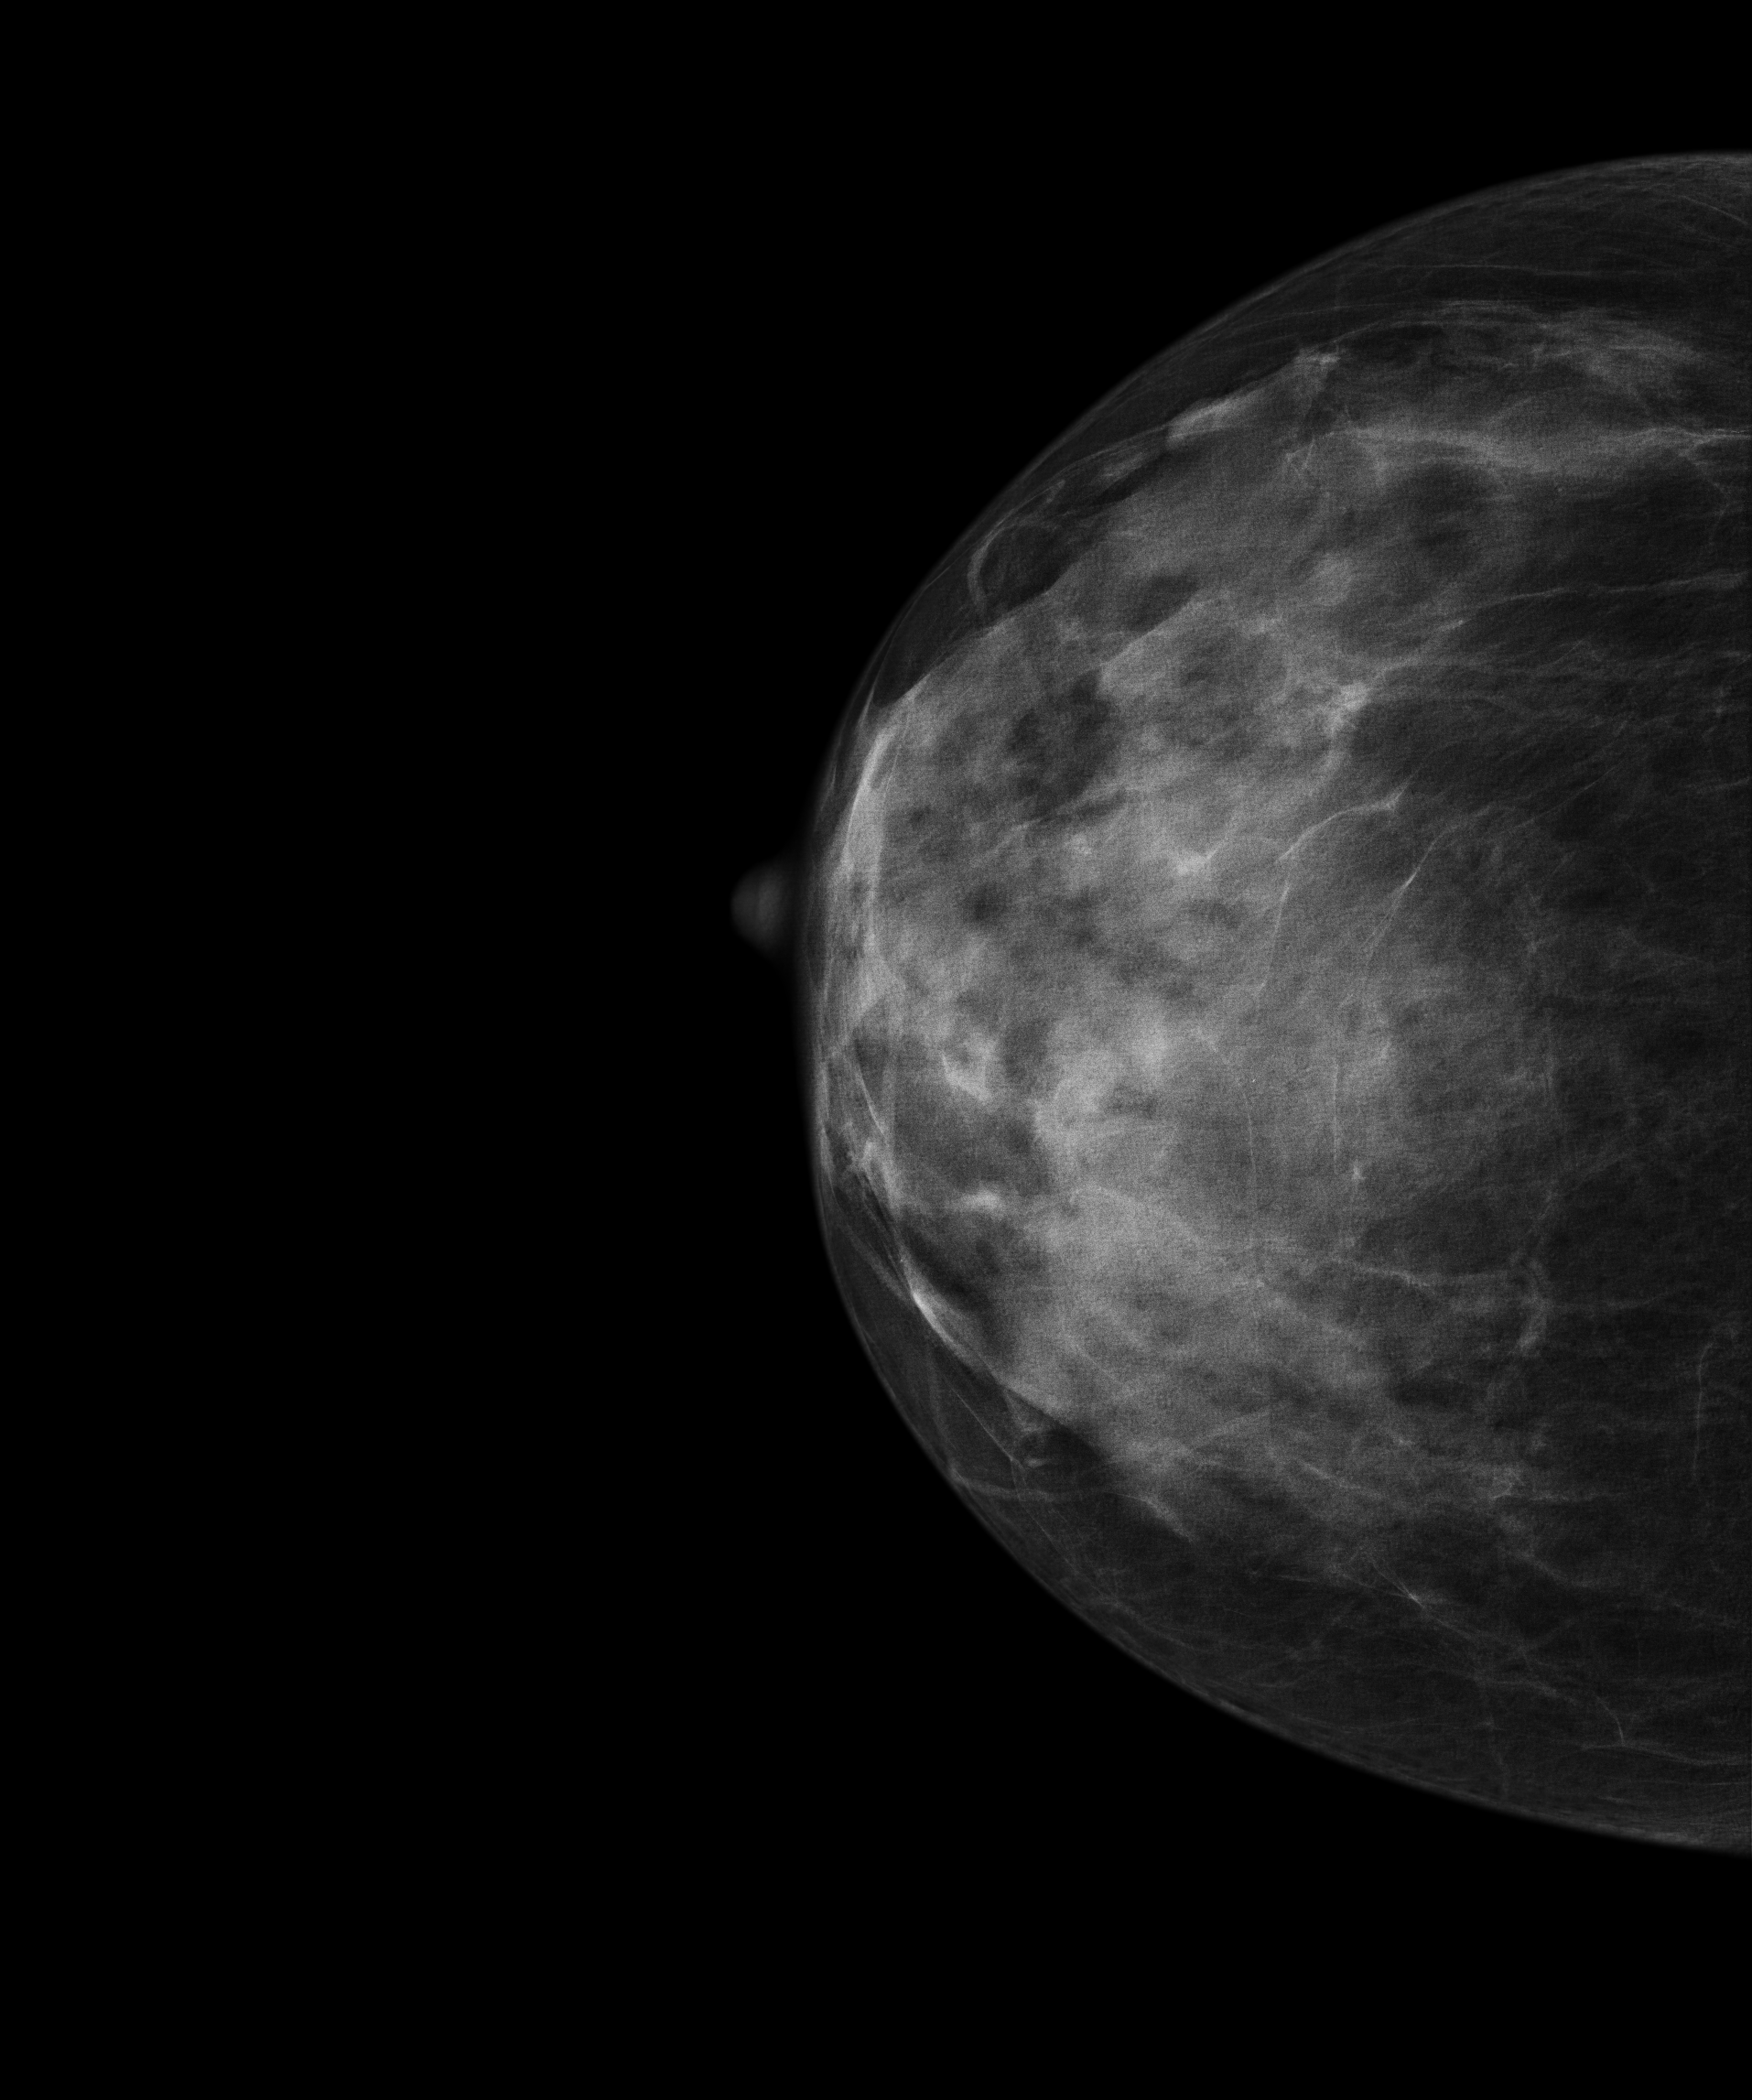
Mammogram, right breast, cranio-caudal view. Patient age 56.
Contralateral breast — no documented abnormality on this side.